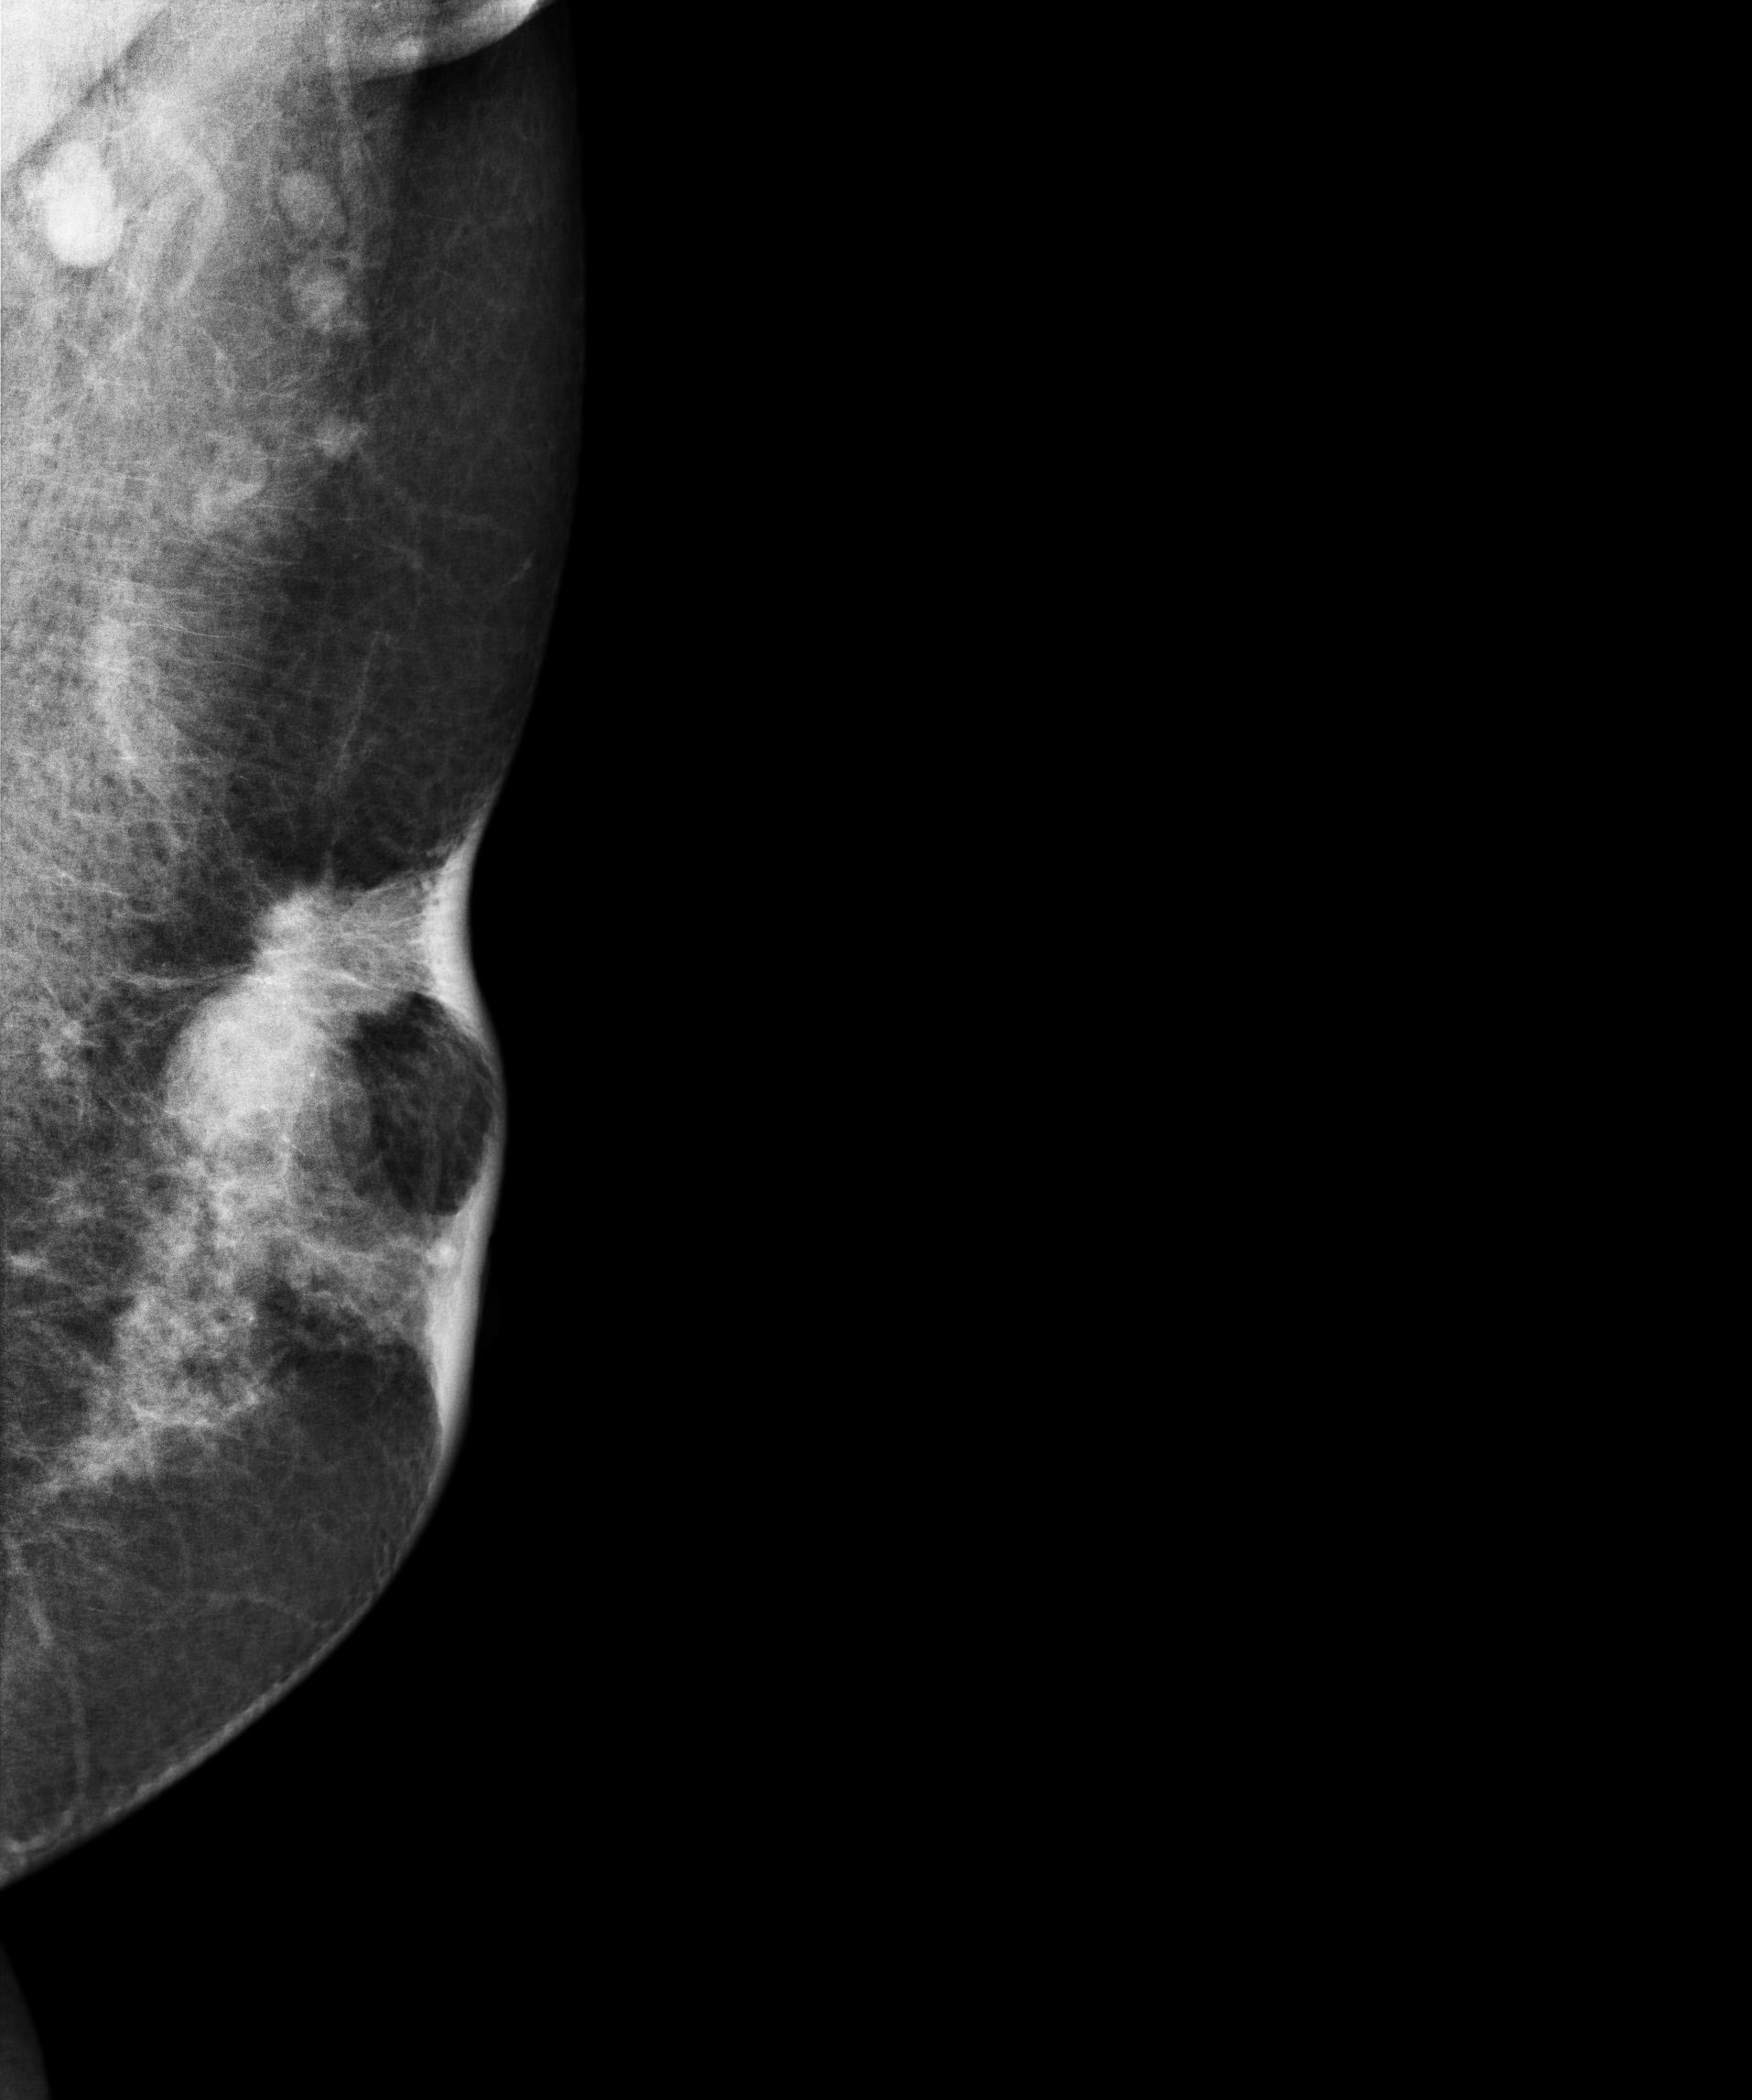
Digital mammography. Left breast, medio-lateral oblique projection. Patient age 55.
This breast has a mass and calcifications, biopsy-proven malignant. Molecular subtype: luminal A.